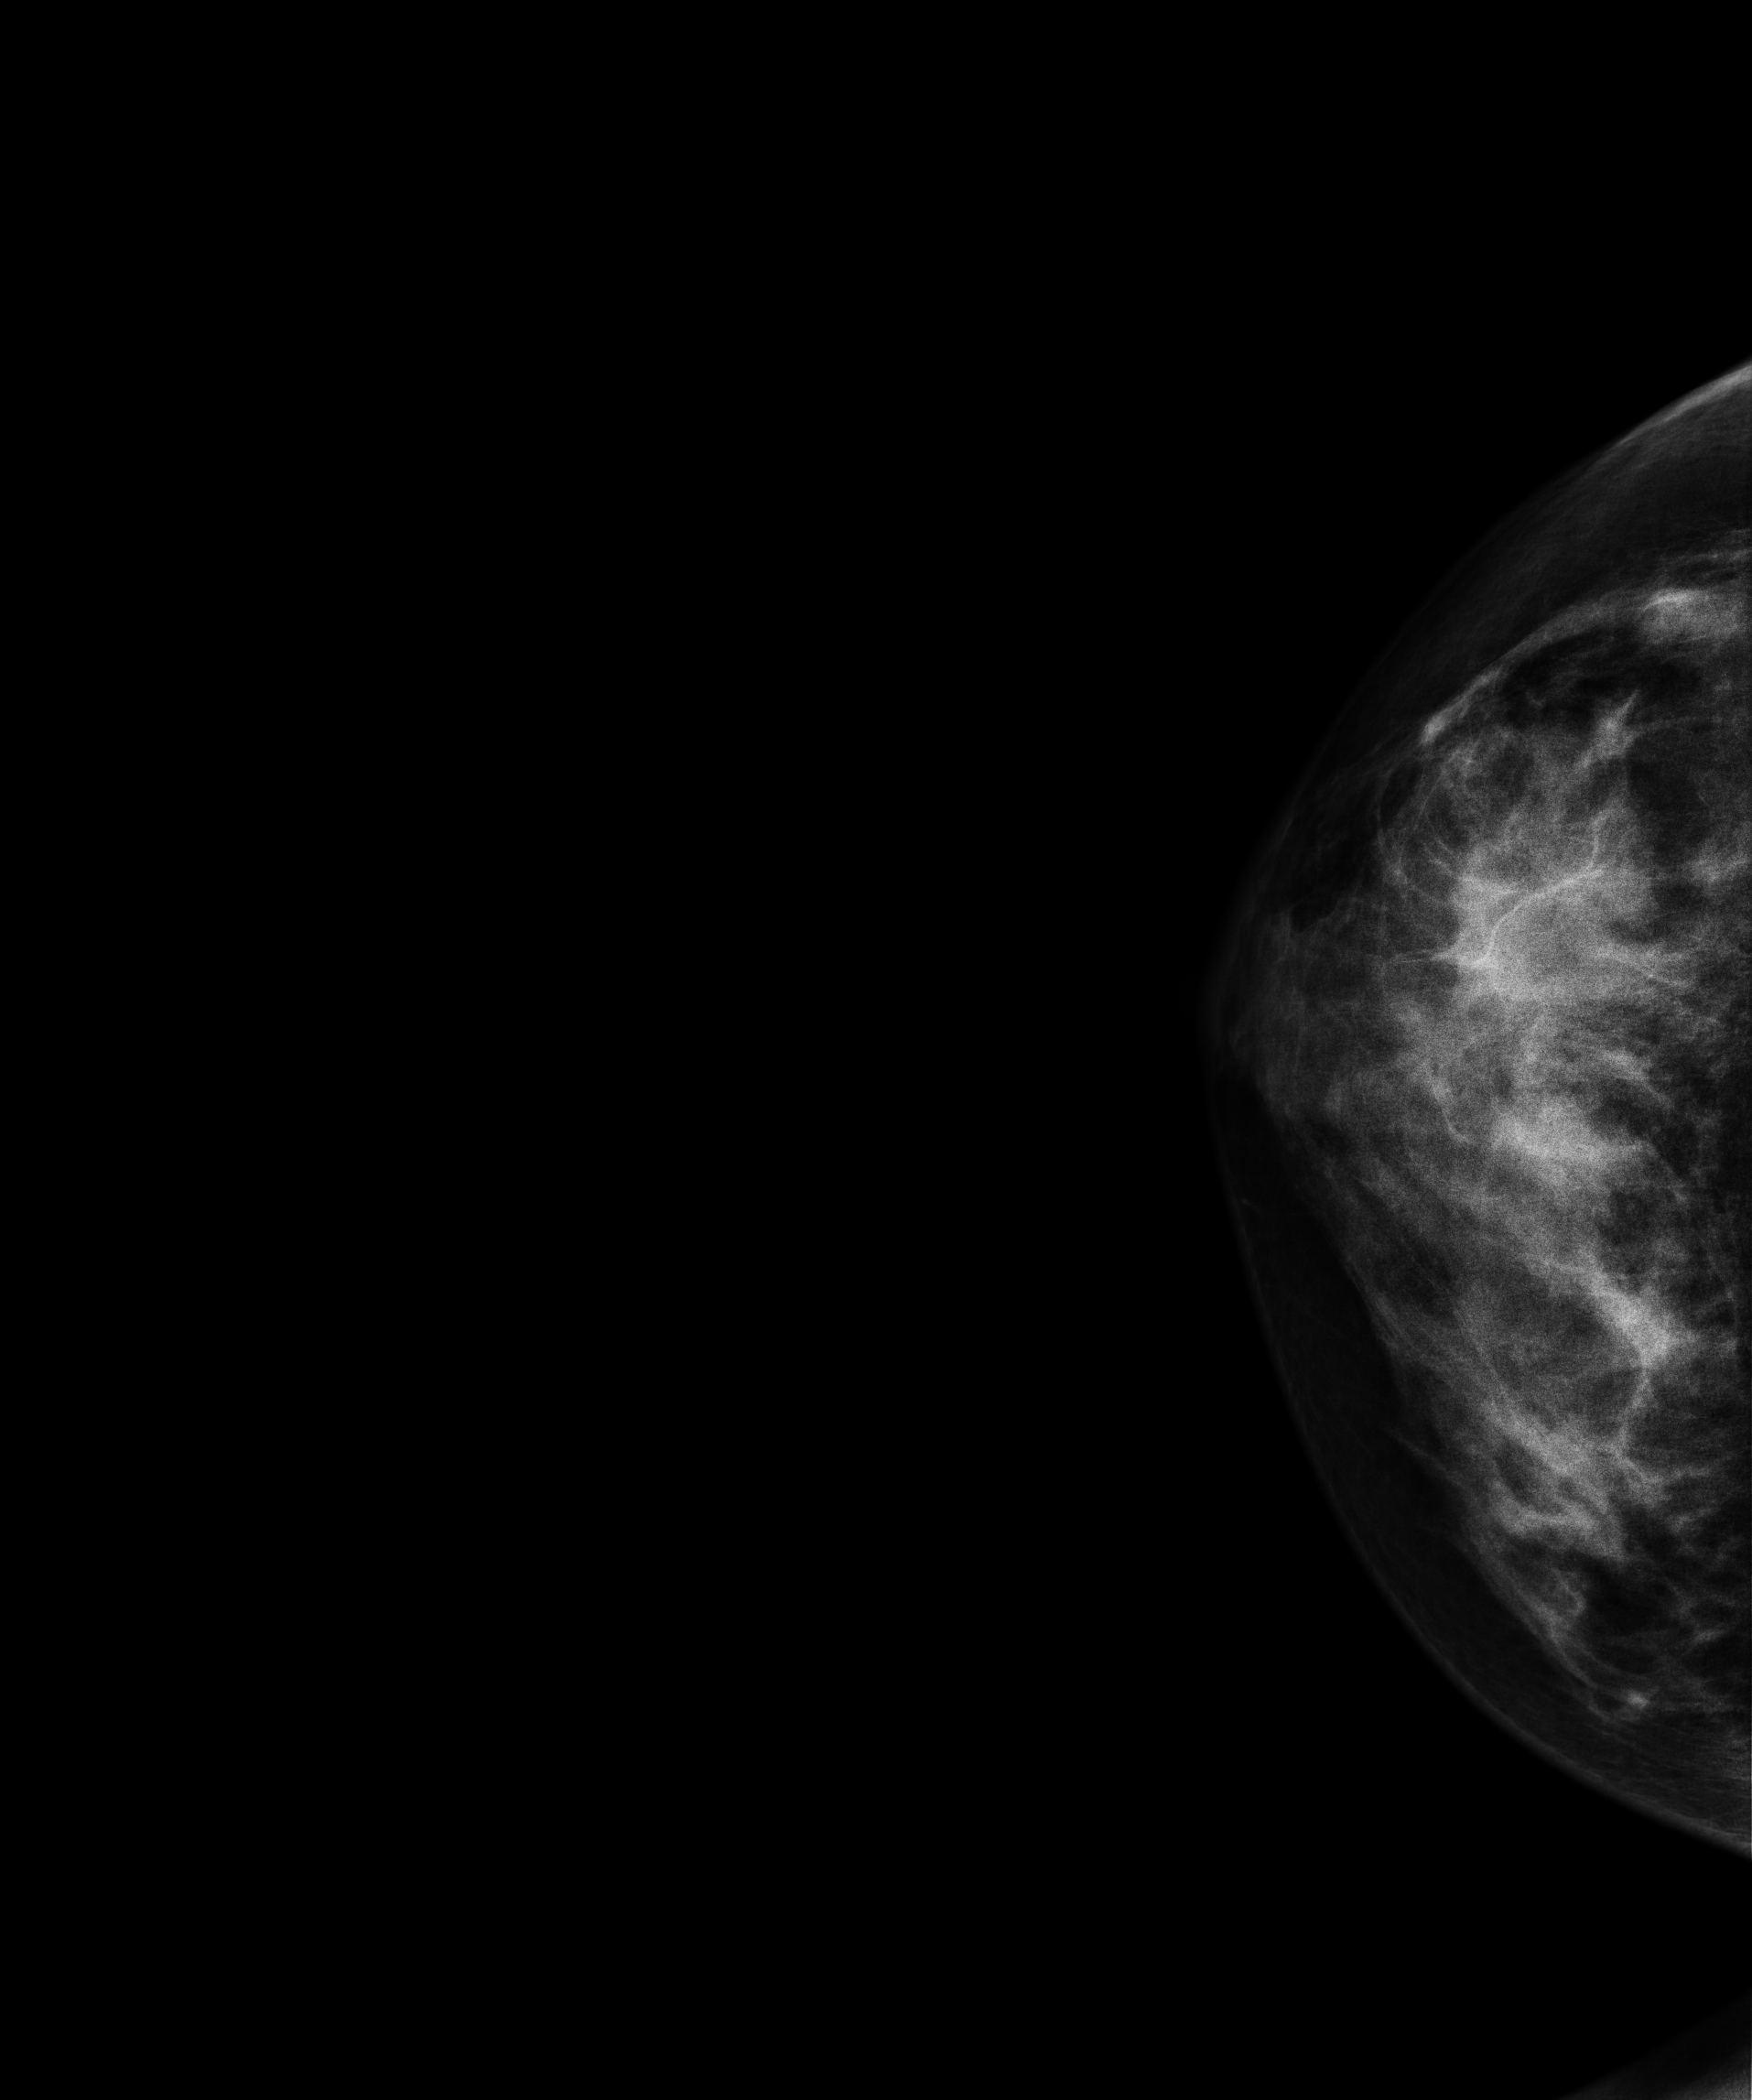
Digital mammography. Right breast, cranio-caudal projection. 27 y/o patient.
This breast has a mass, pathology-confirmed benign.